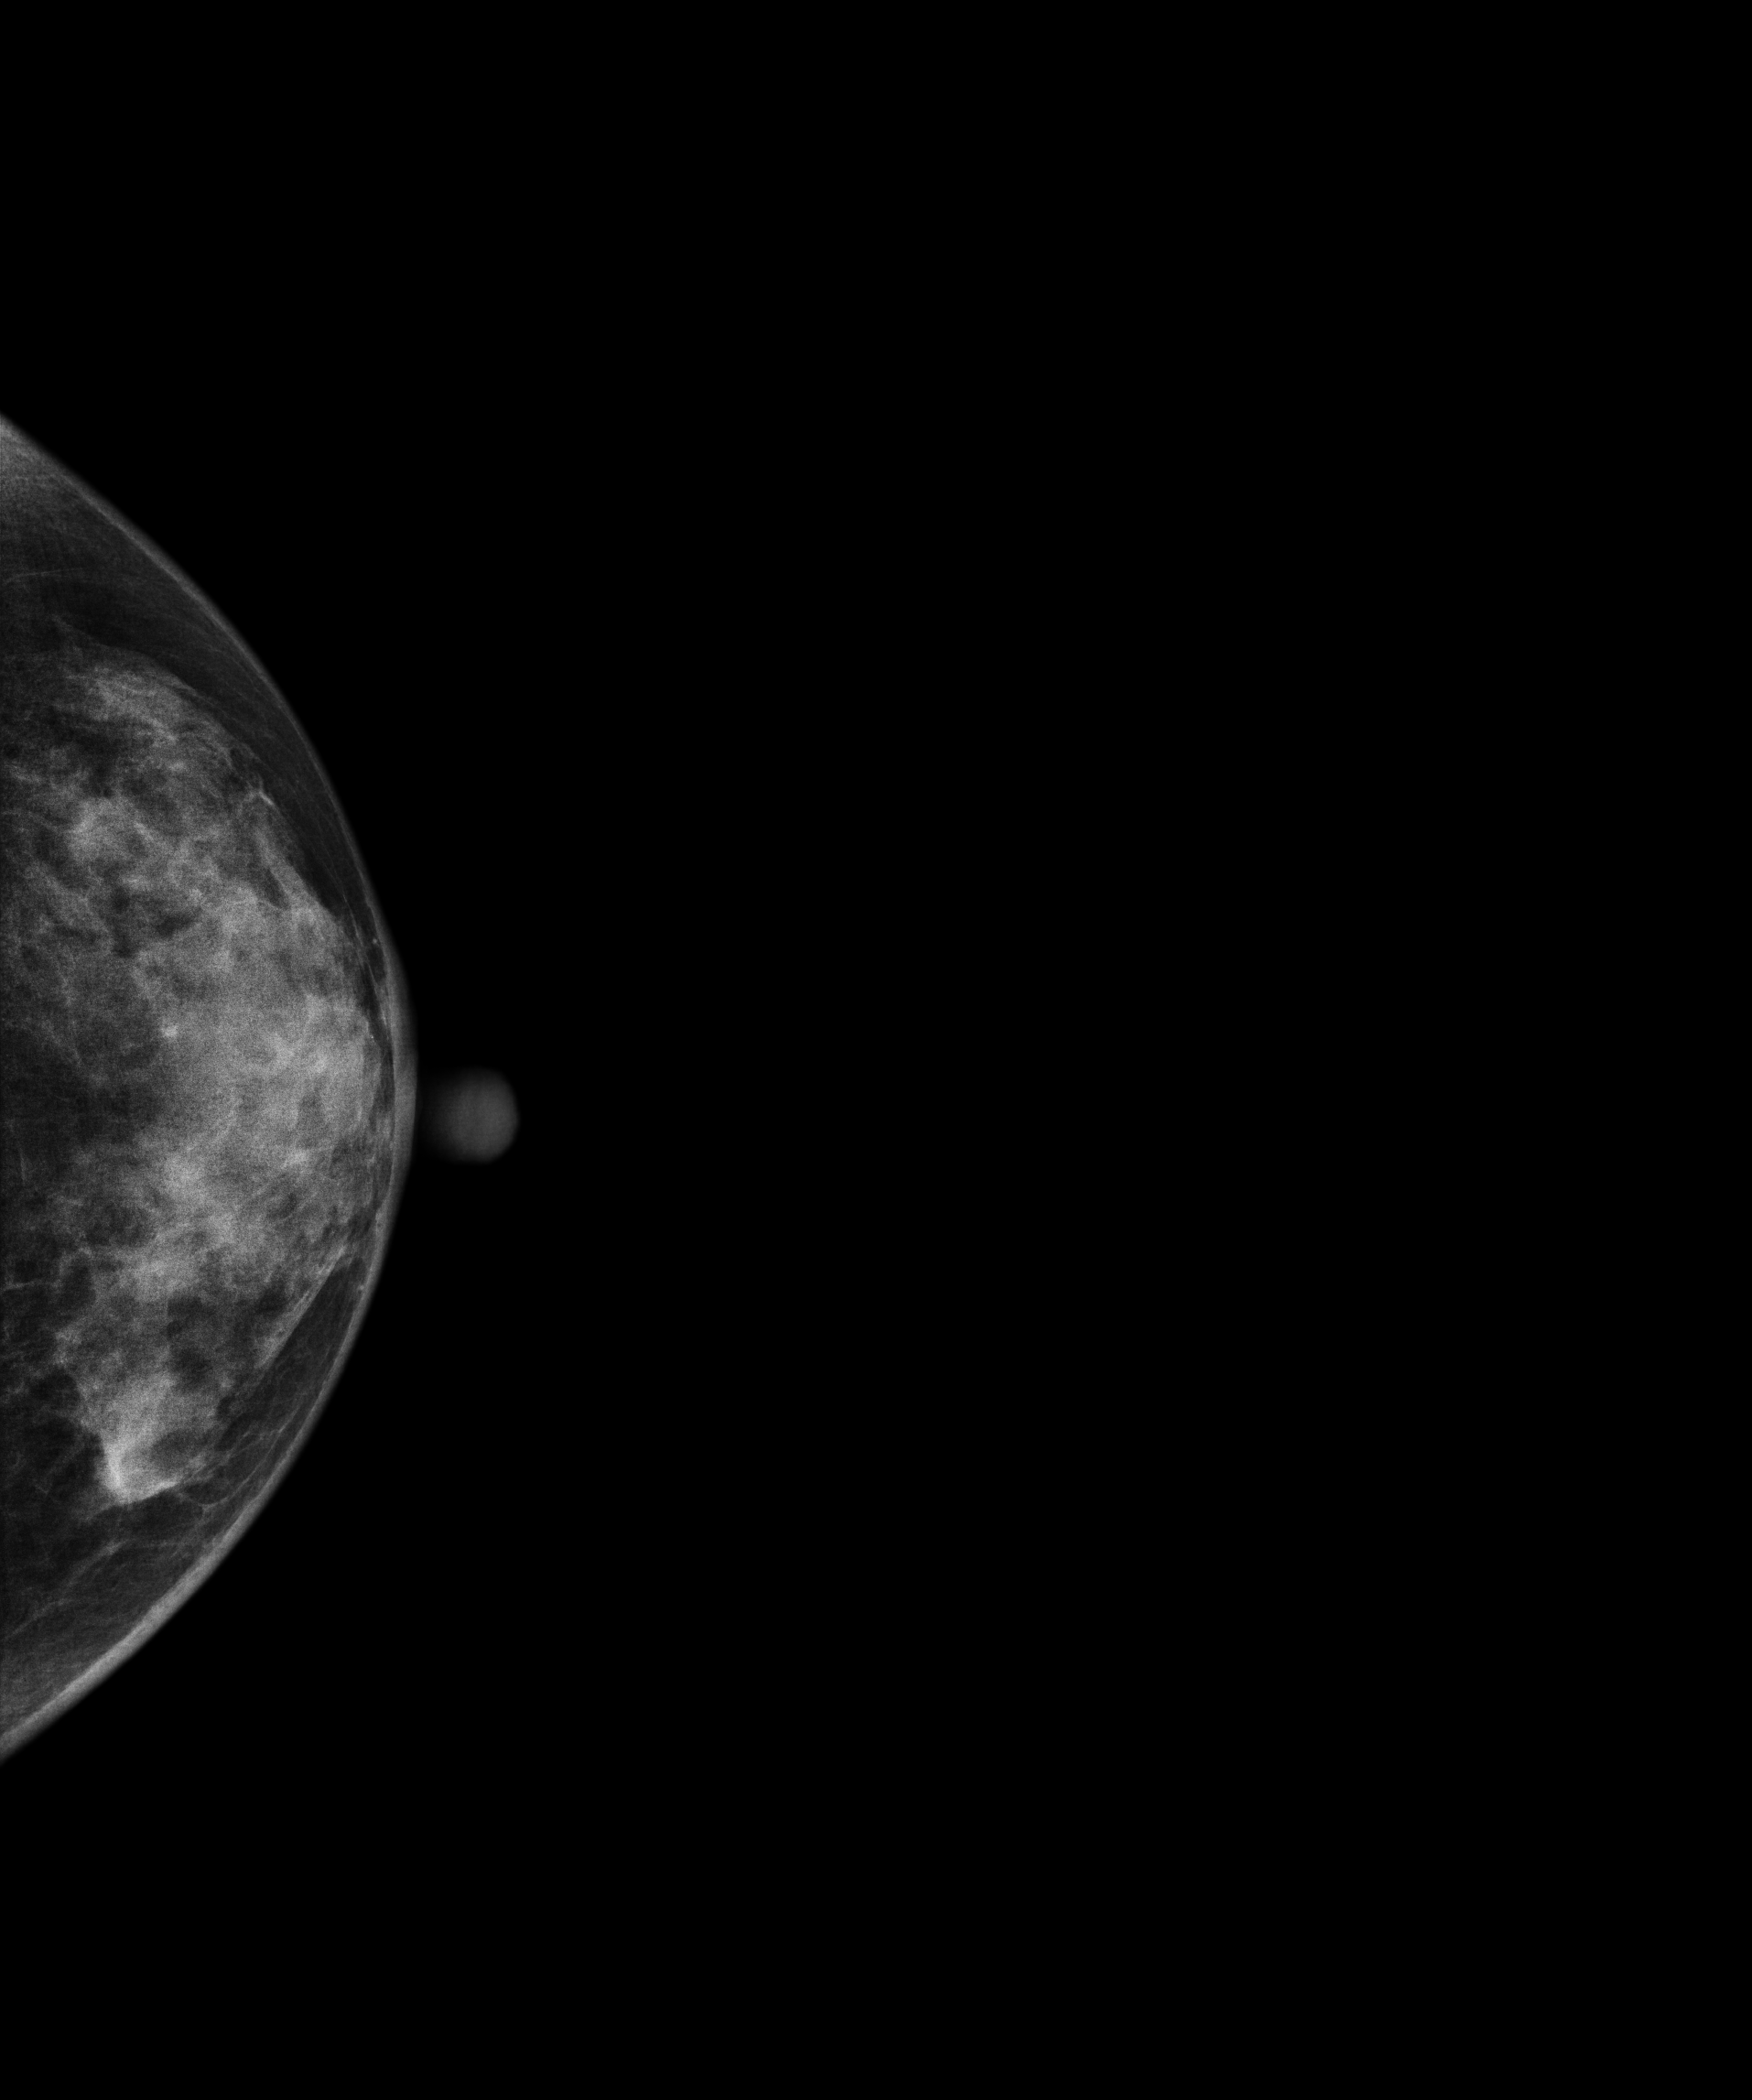
Digital mammography. Left breast, CC projection. 57-year-old patient.
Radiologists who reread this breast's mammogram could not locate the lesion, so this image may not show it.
This breast has a mass, biopsy-proven malignant. Molecular subtype: luminal B.